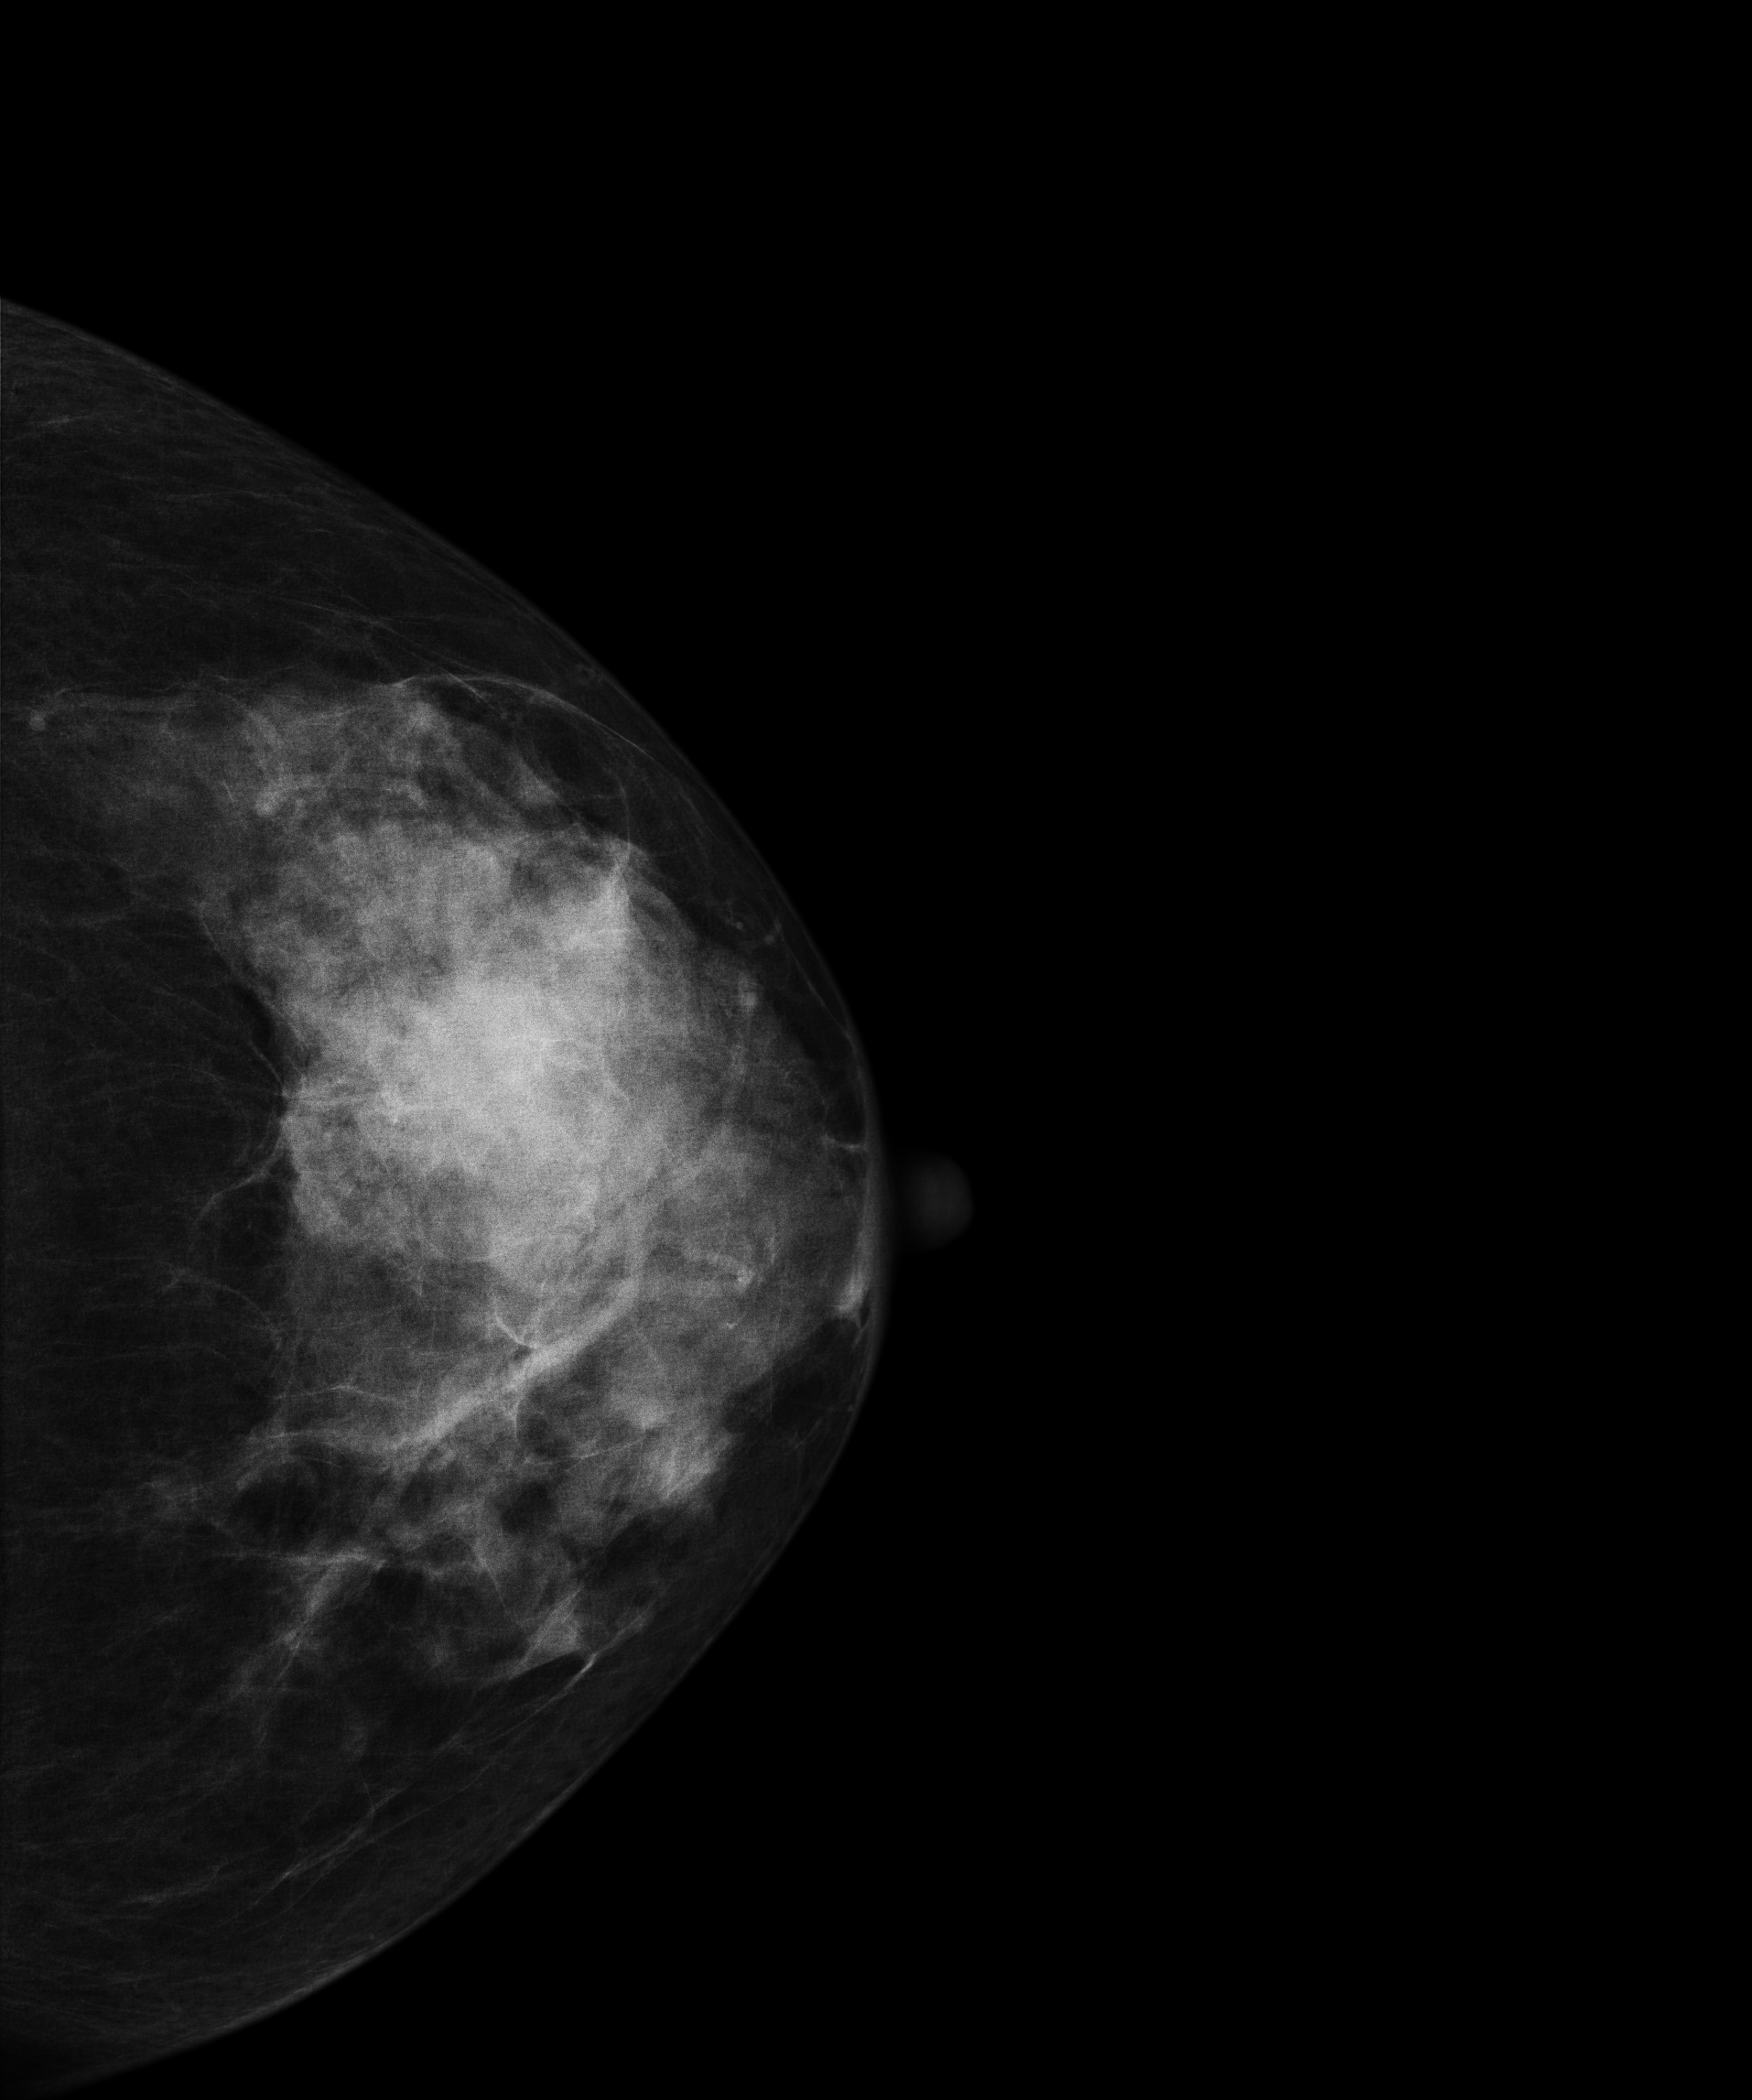
Cranio-caudal mammogram of the left breast. 53 y/o patient.
This breast has a mass, histologically confirmed malignant.